Mammogram, left breast, cranio-caudal view. 23-year-old patient.
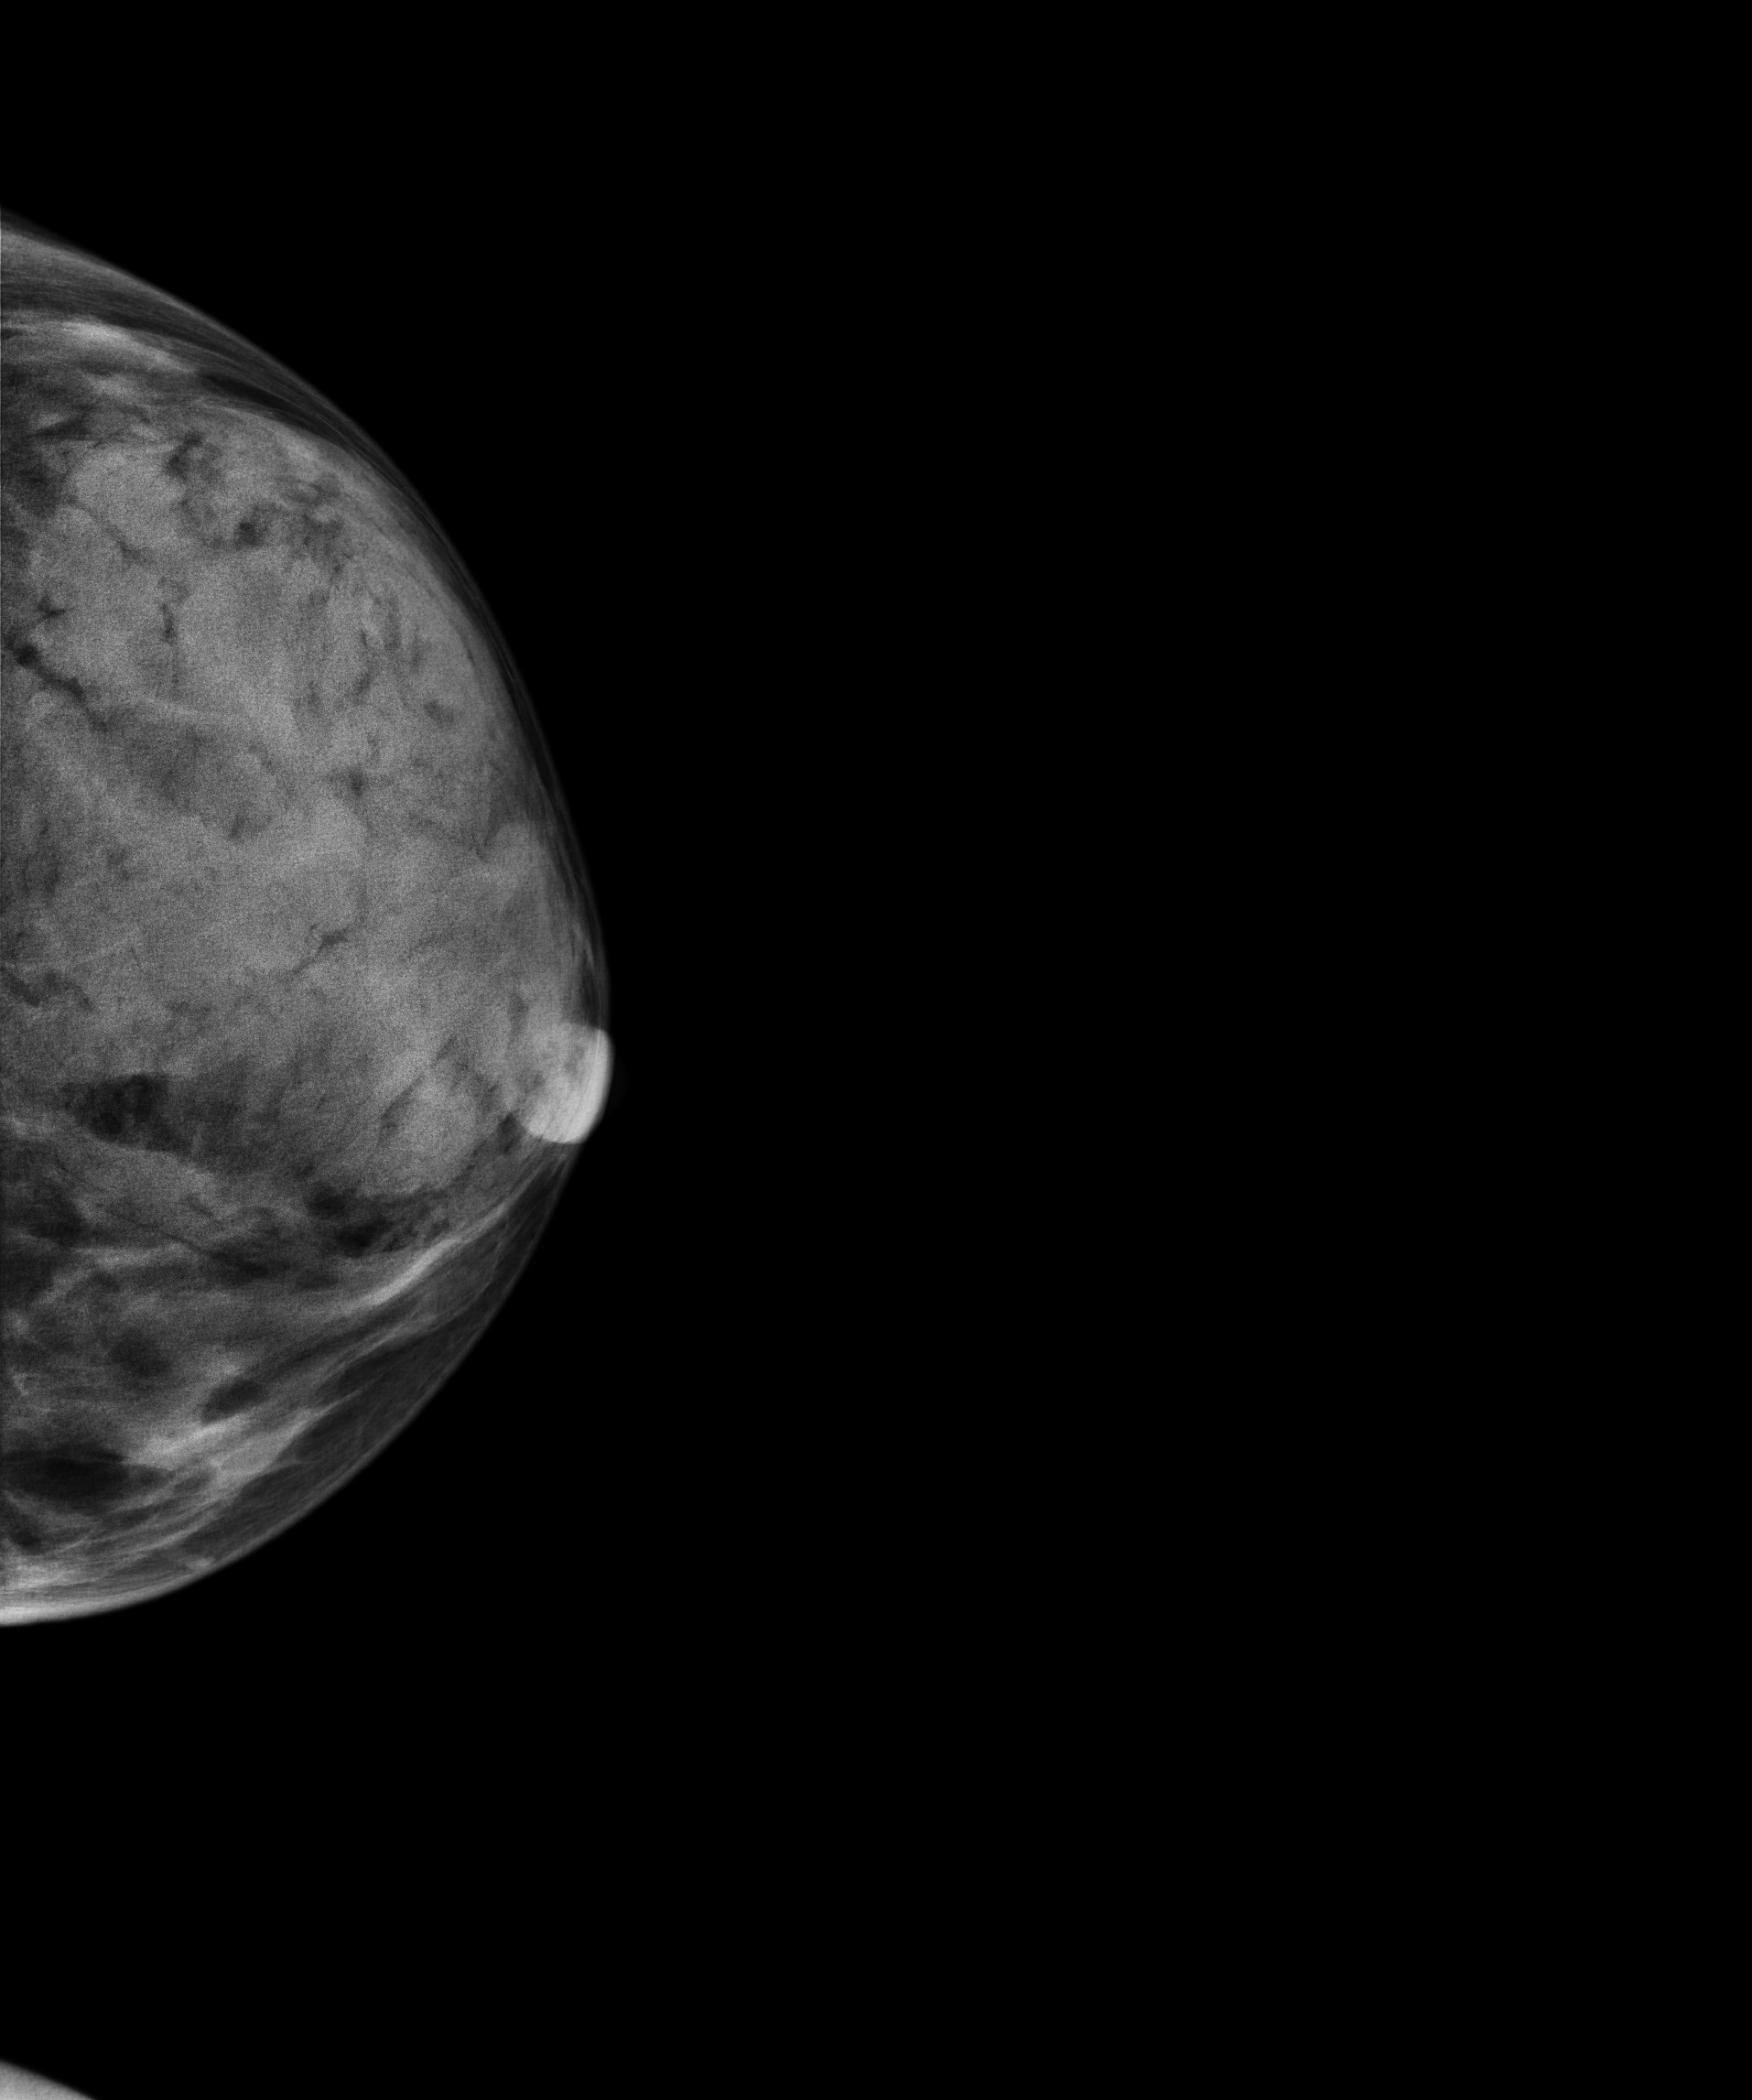
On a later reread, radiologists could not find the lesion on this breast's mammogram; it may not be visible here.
This breast has a mass, biopsy-proven benign.